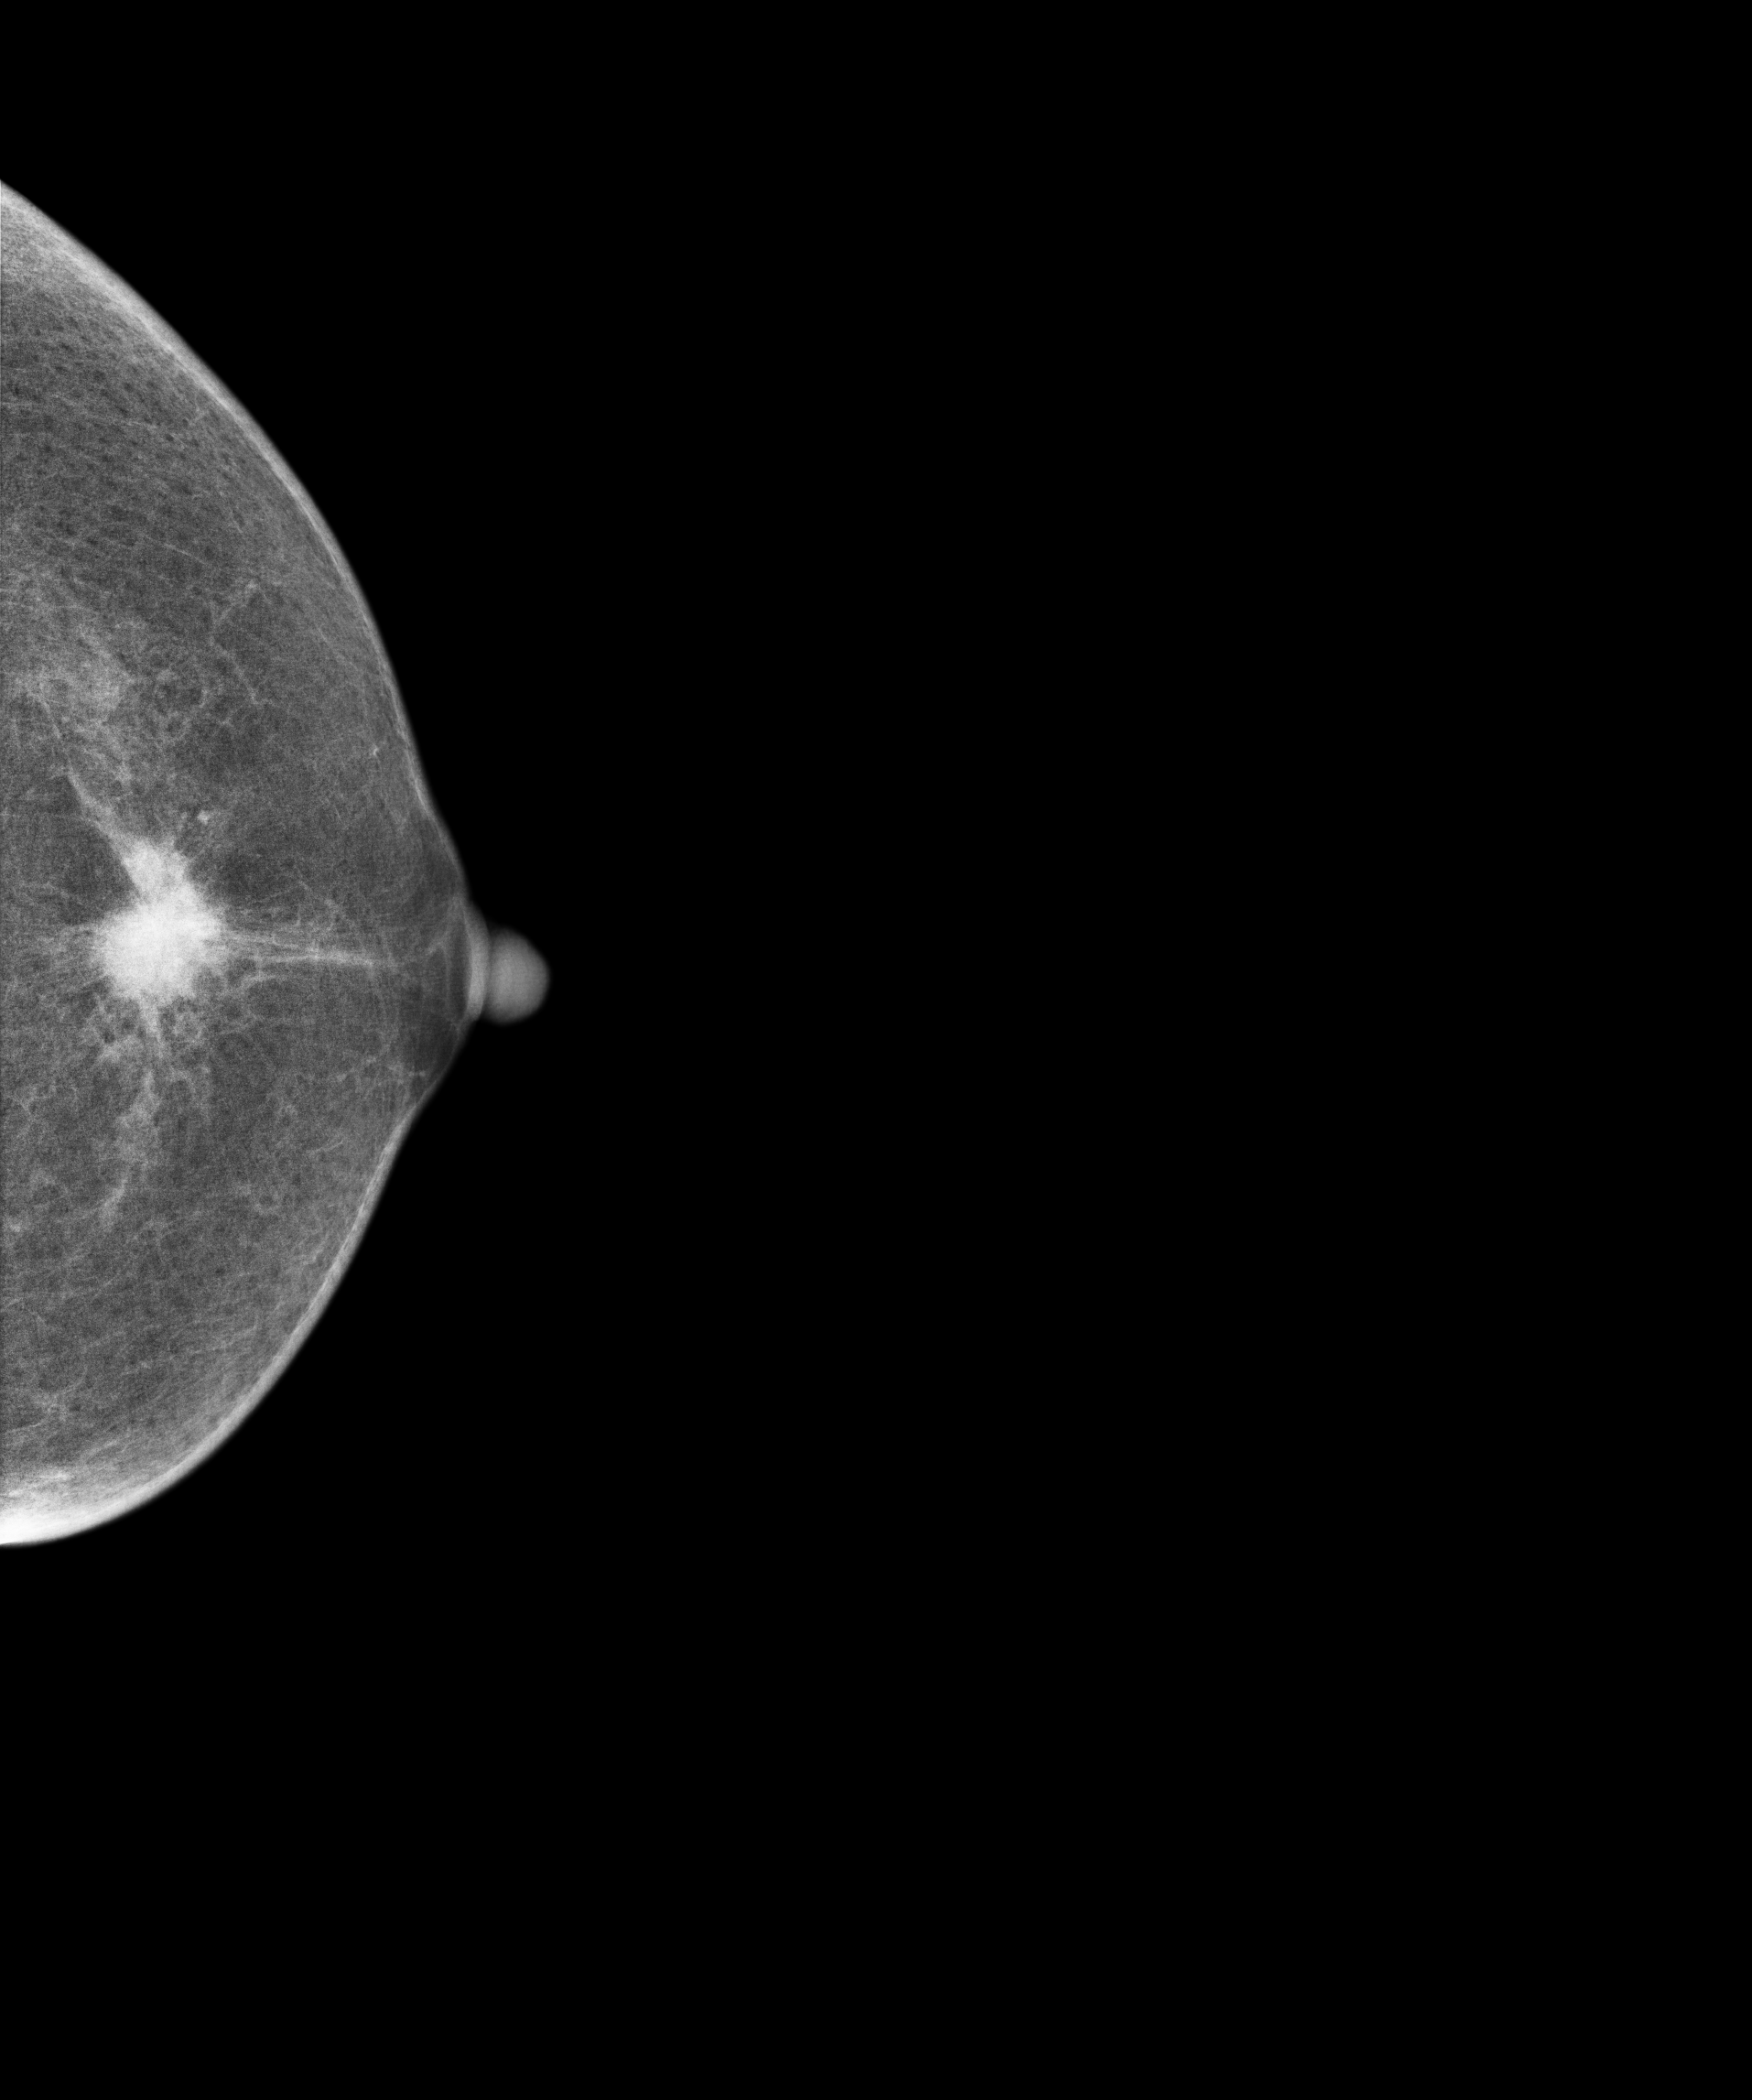
Left-breast mammogram, CC. 75-year-old patient.
This breast has a mass, biopsy-confirmed malignant.